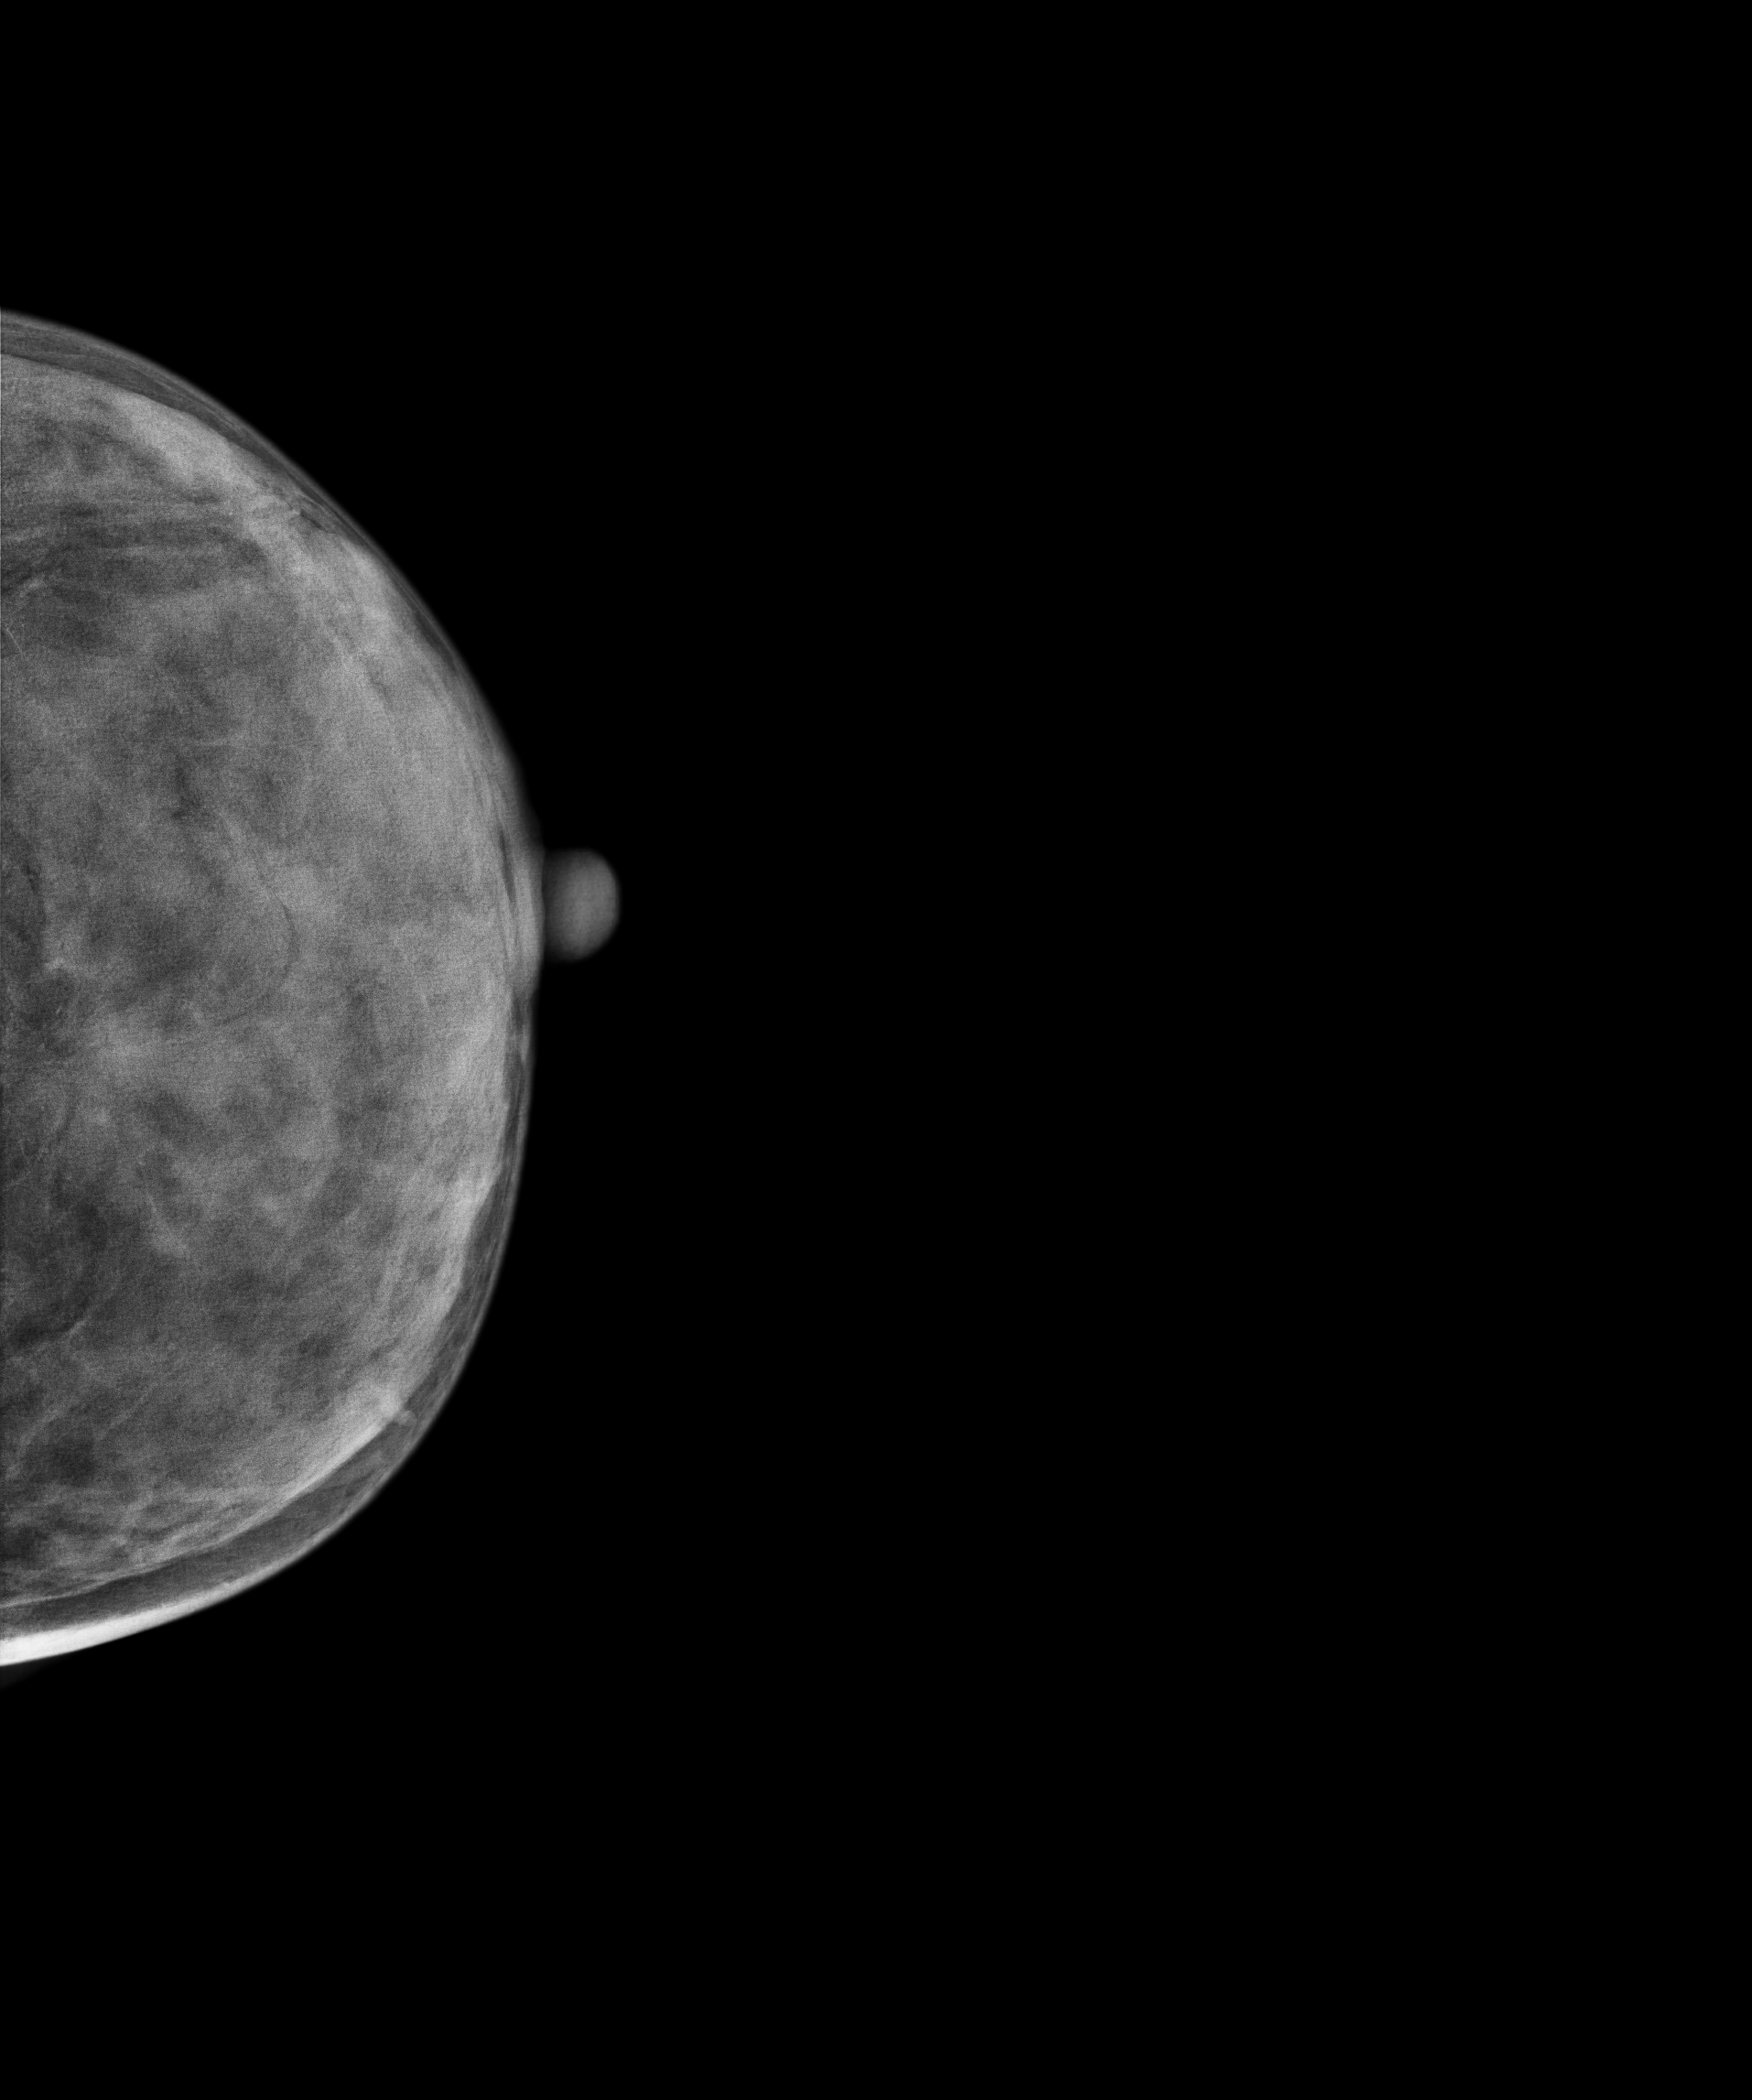
Mammogram — left cranio-caudal. Patient age 38.
This breast has a mass, pathology-confirmed malignant. Molecular subtype: luminal A.